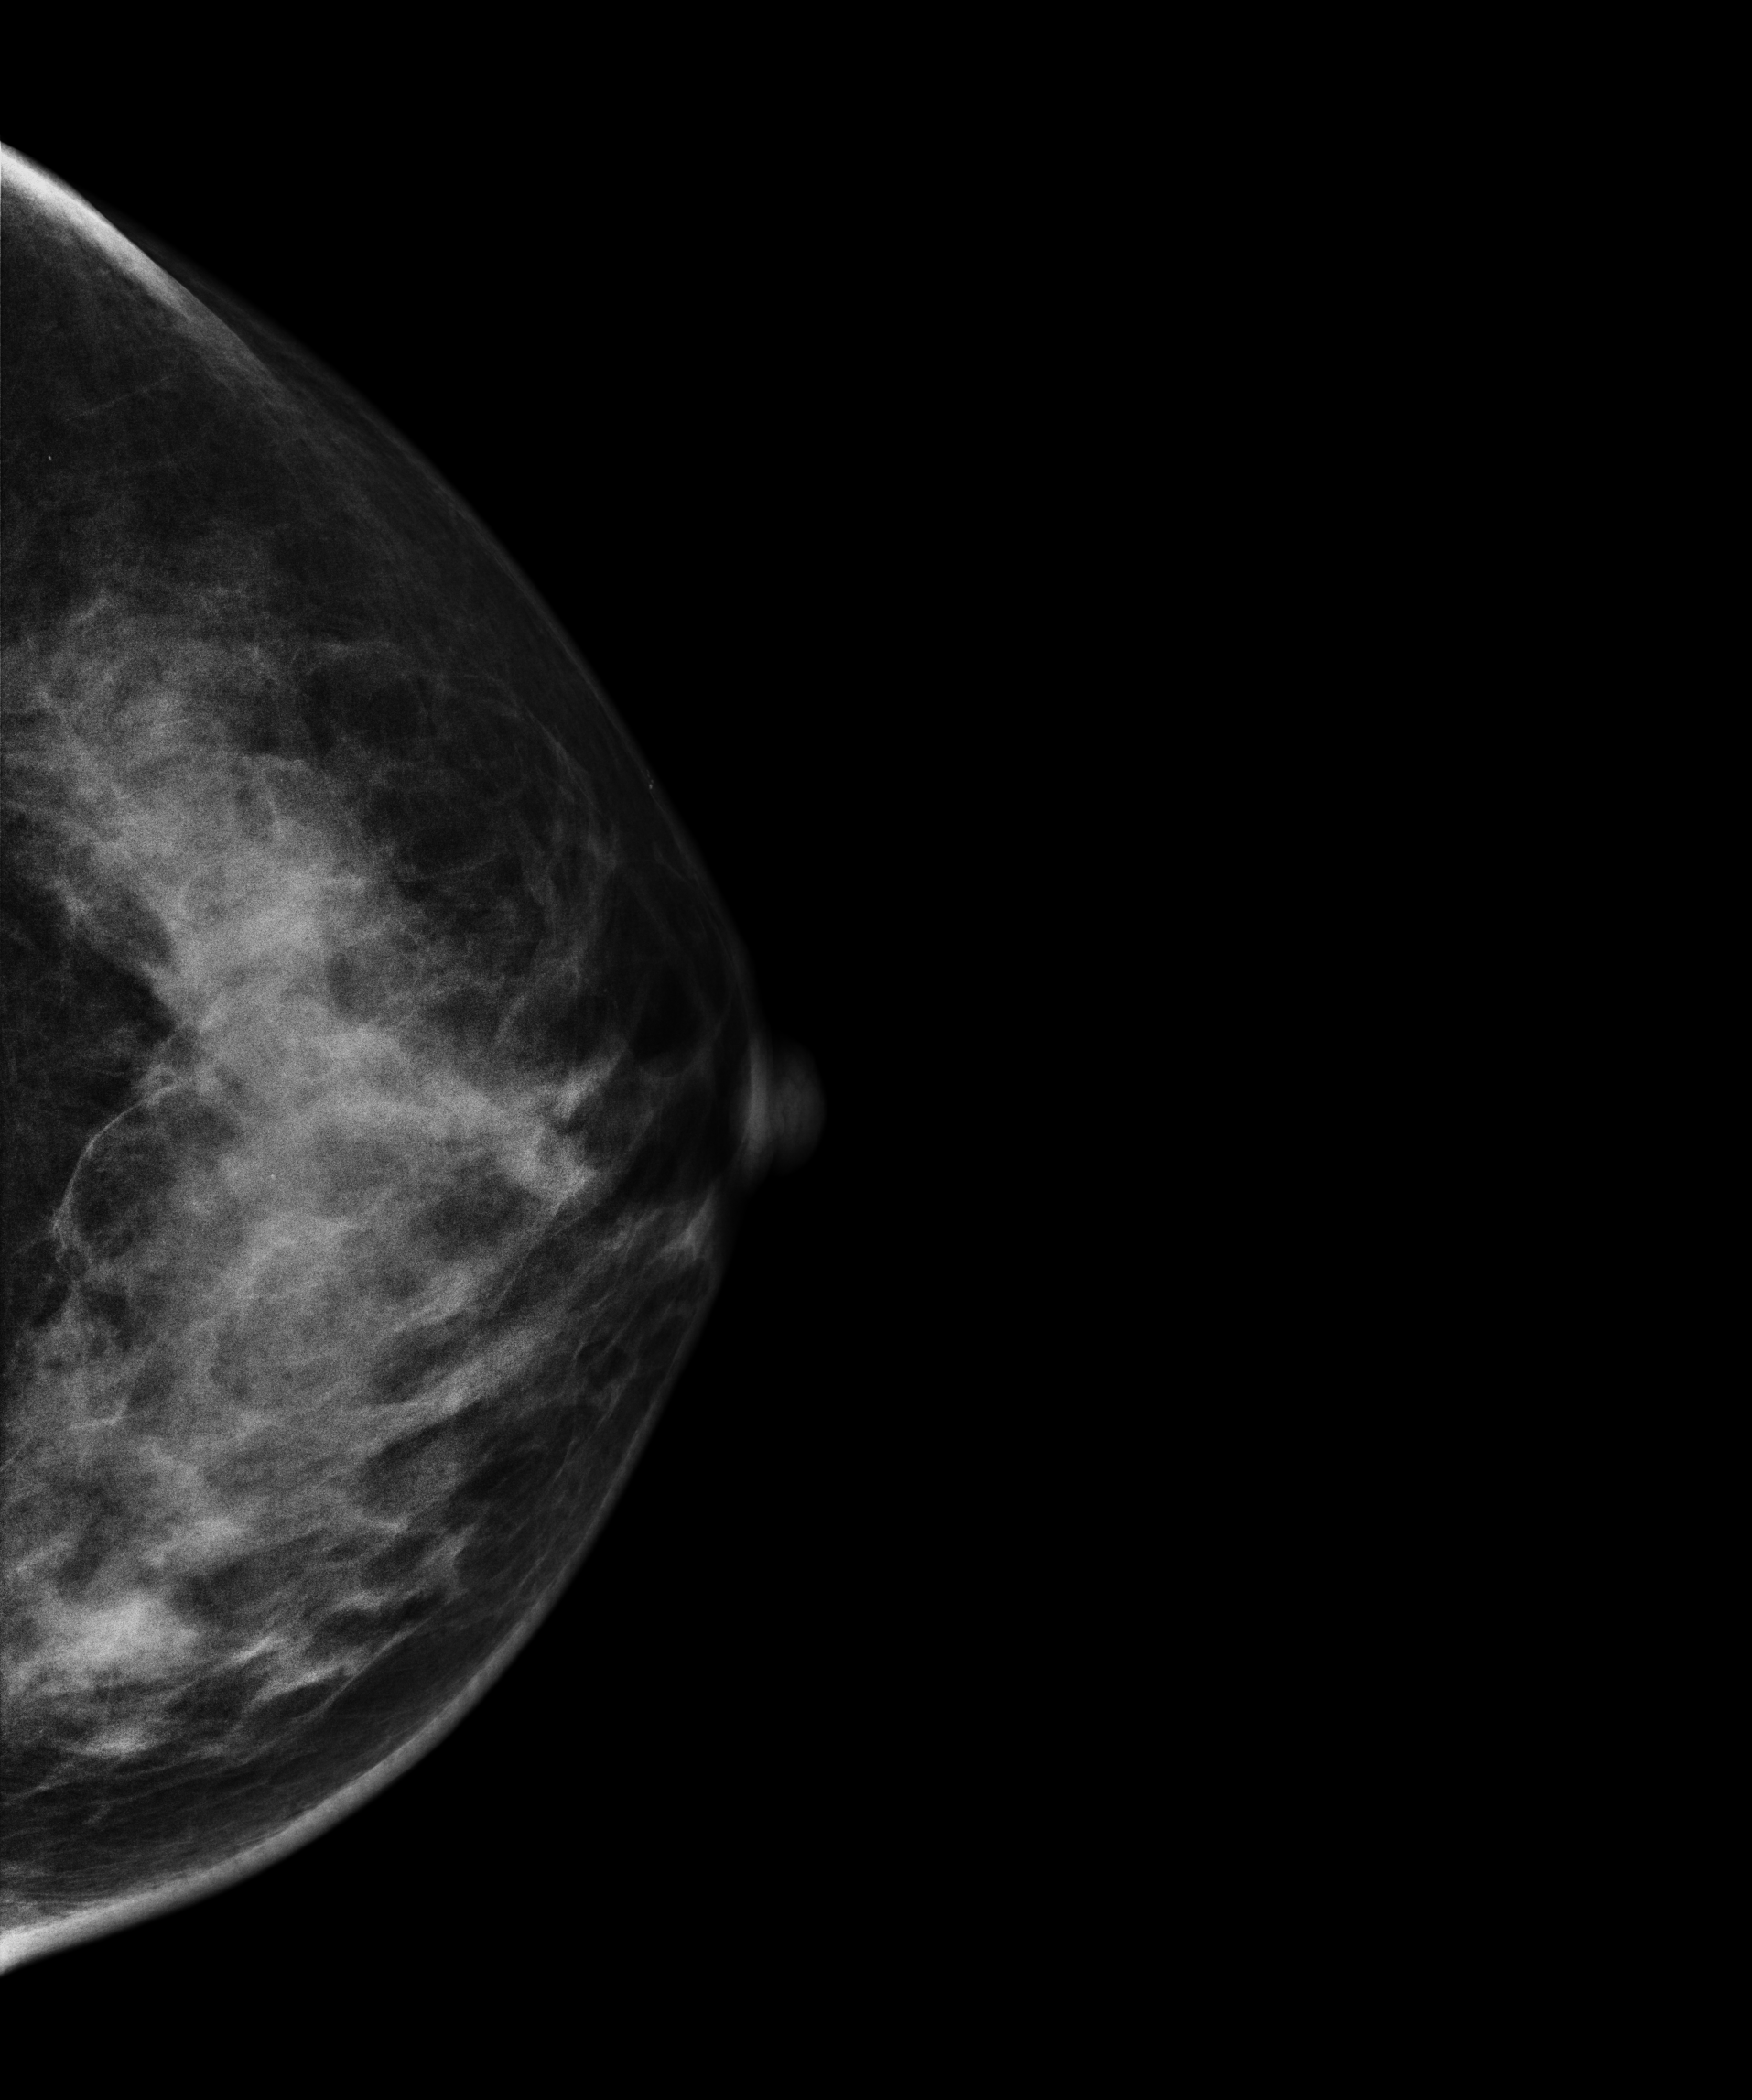
Left-breast mammogram, cranio-caudal. 46 y/o patient.
This breast has a mass, pathology-confirmed malignant.